Mammogram — left medio-lateral oblique. 50 y/o patient.
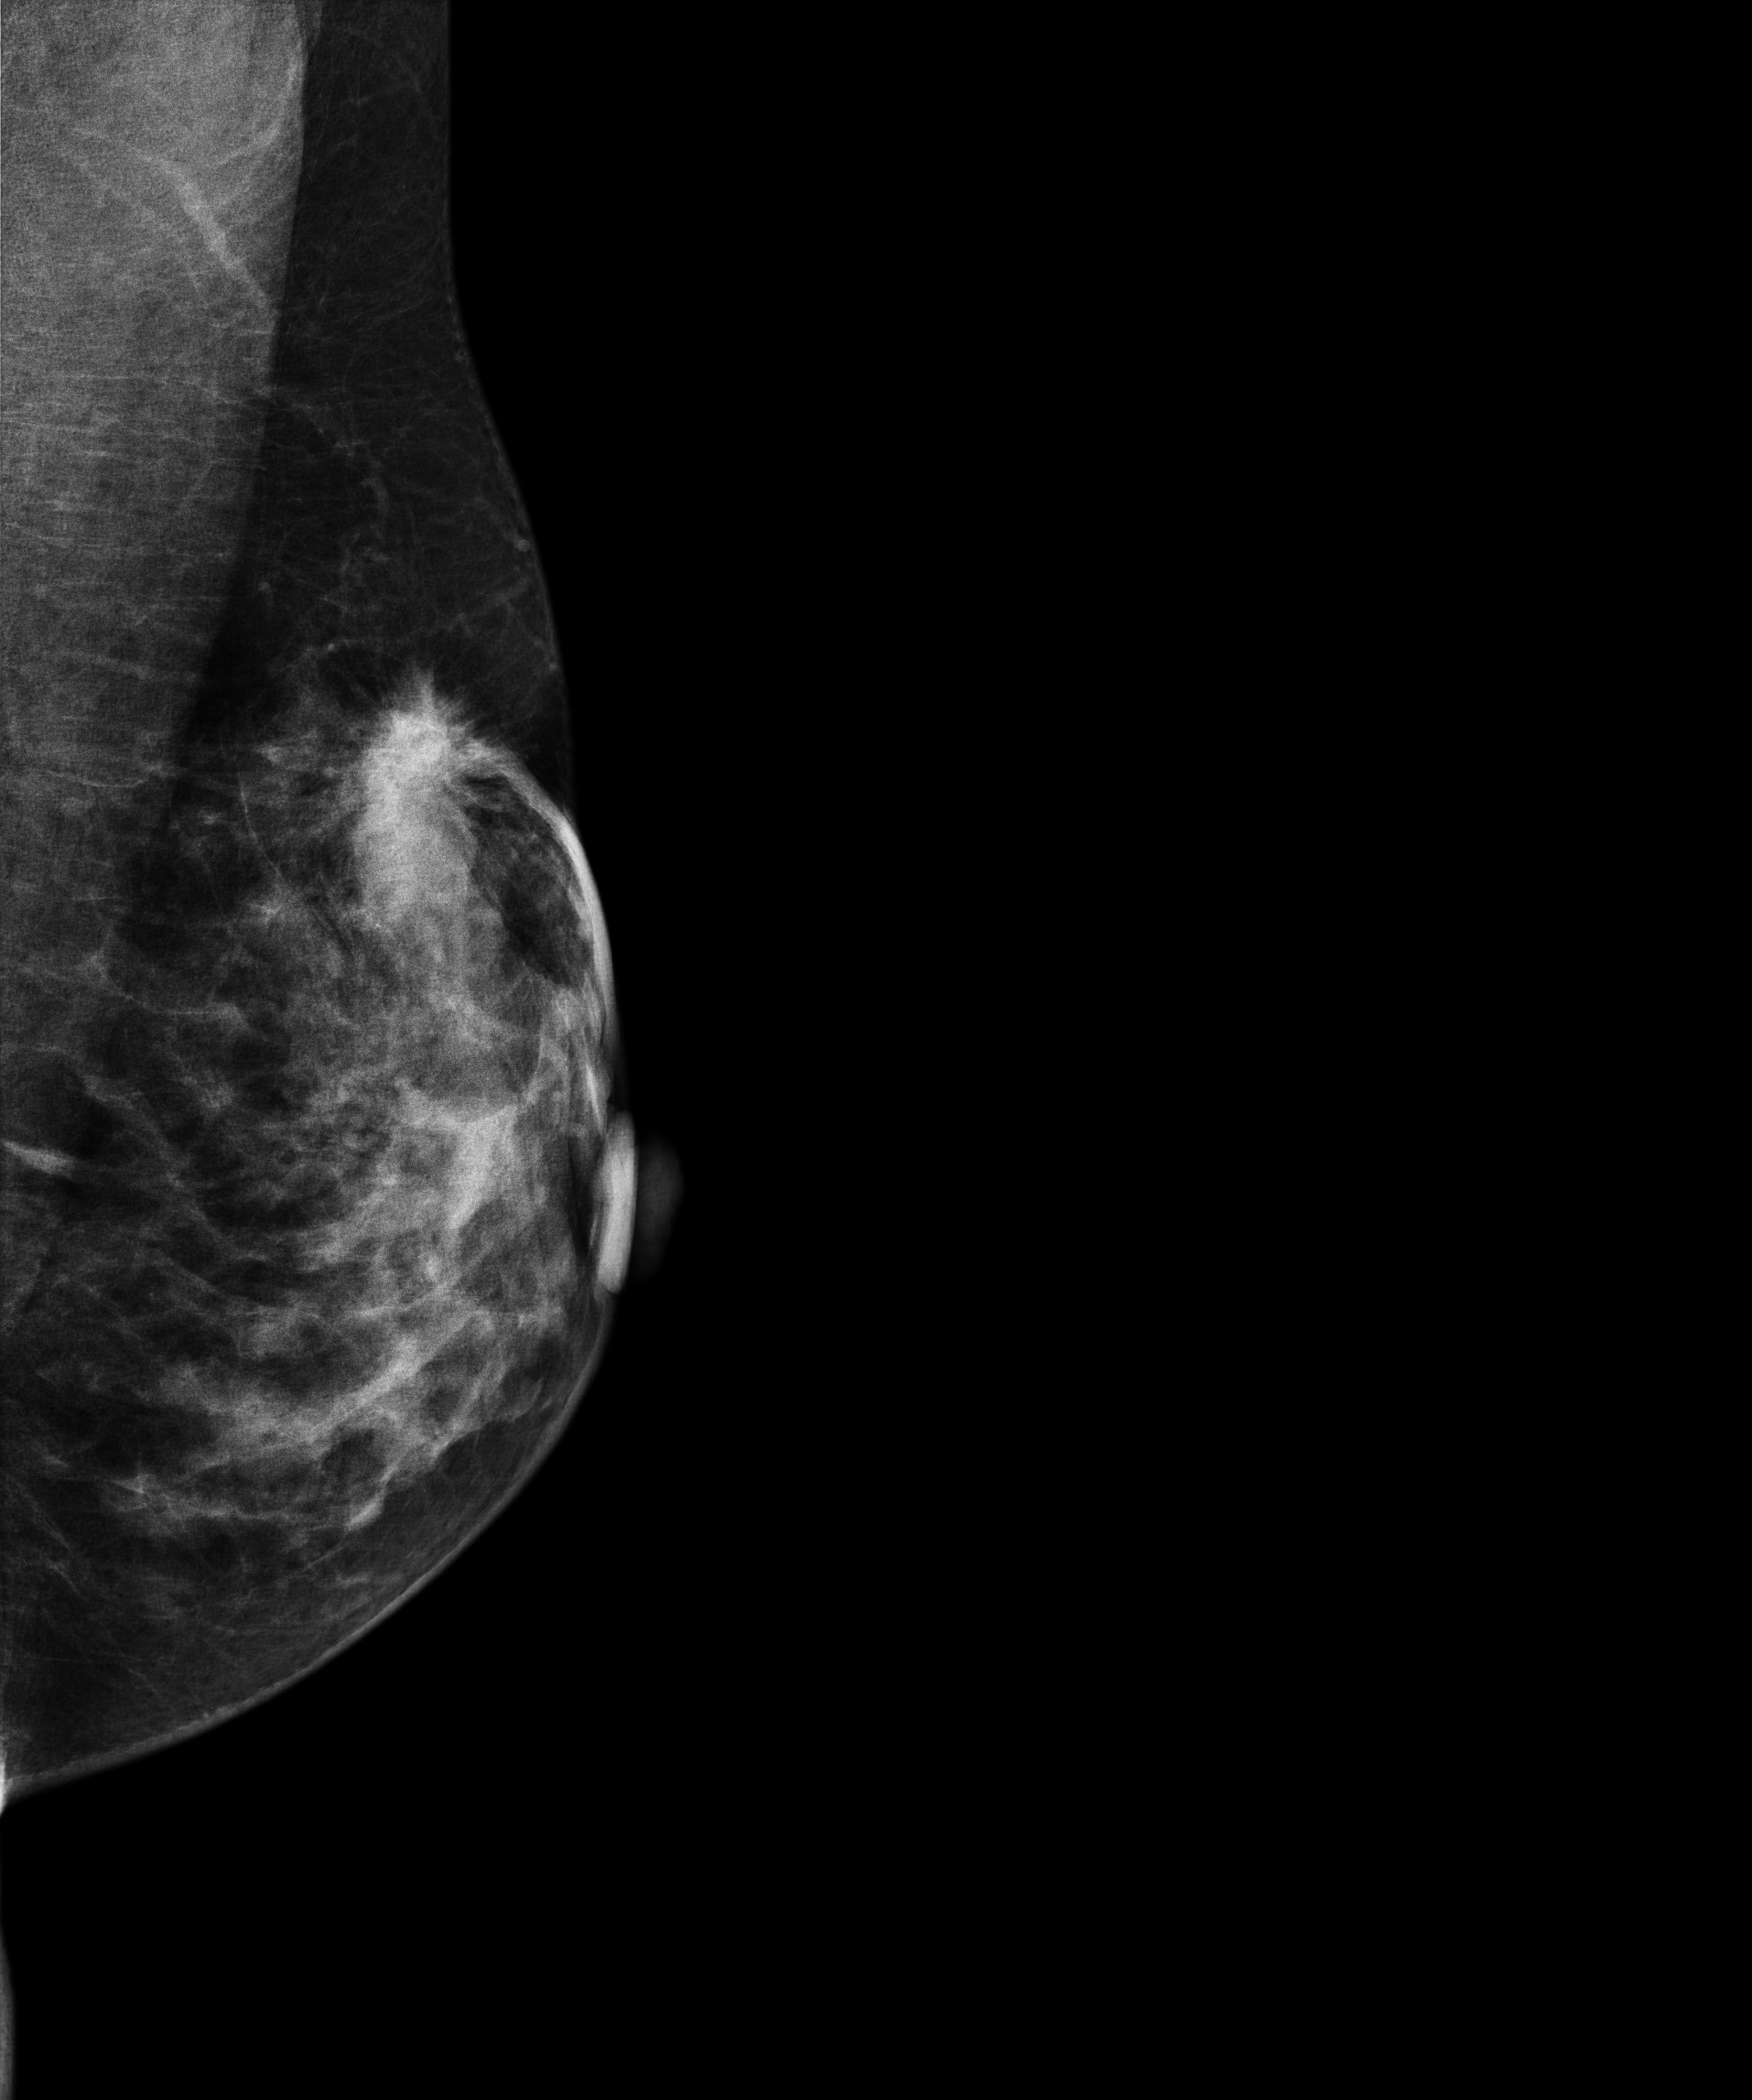
This breast has a mass, pathology-confirmed malignant. Molecular subtype: luminal B.